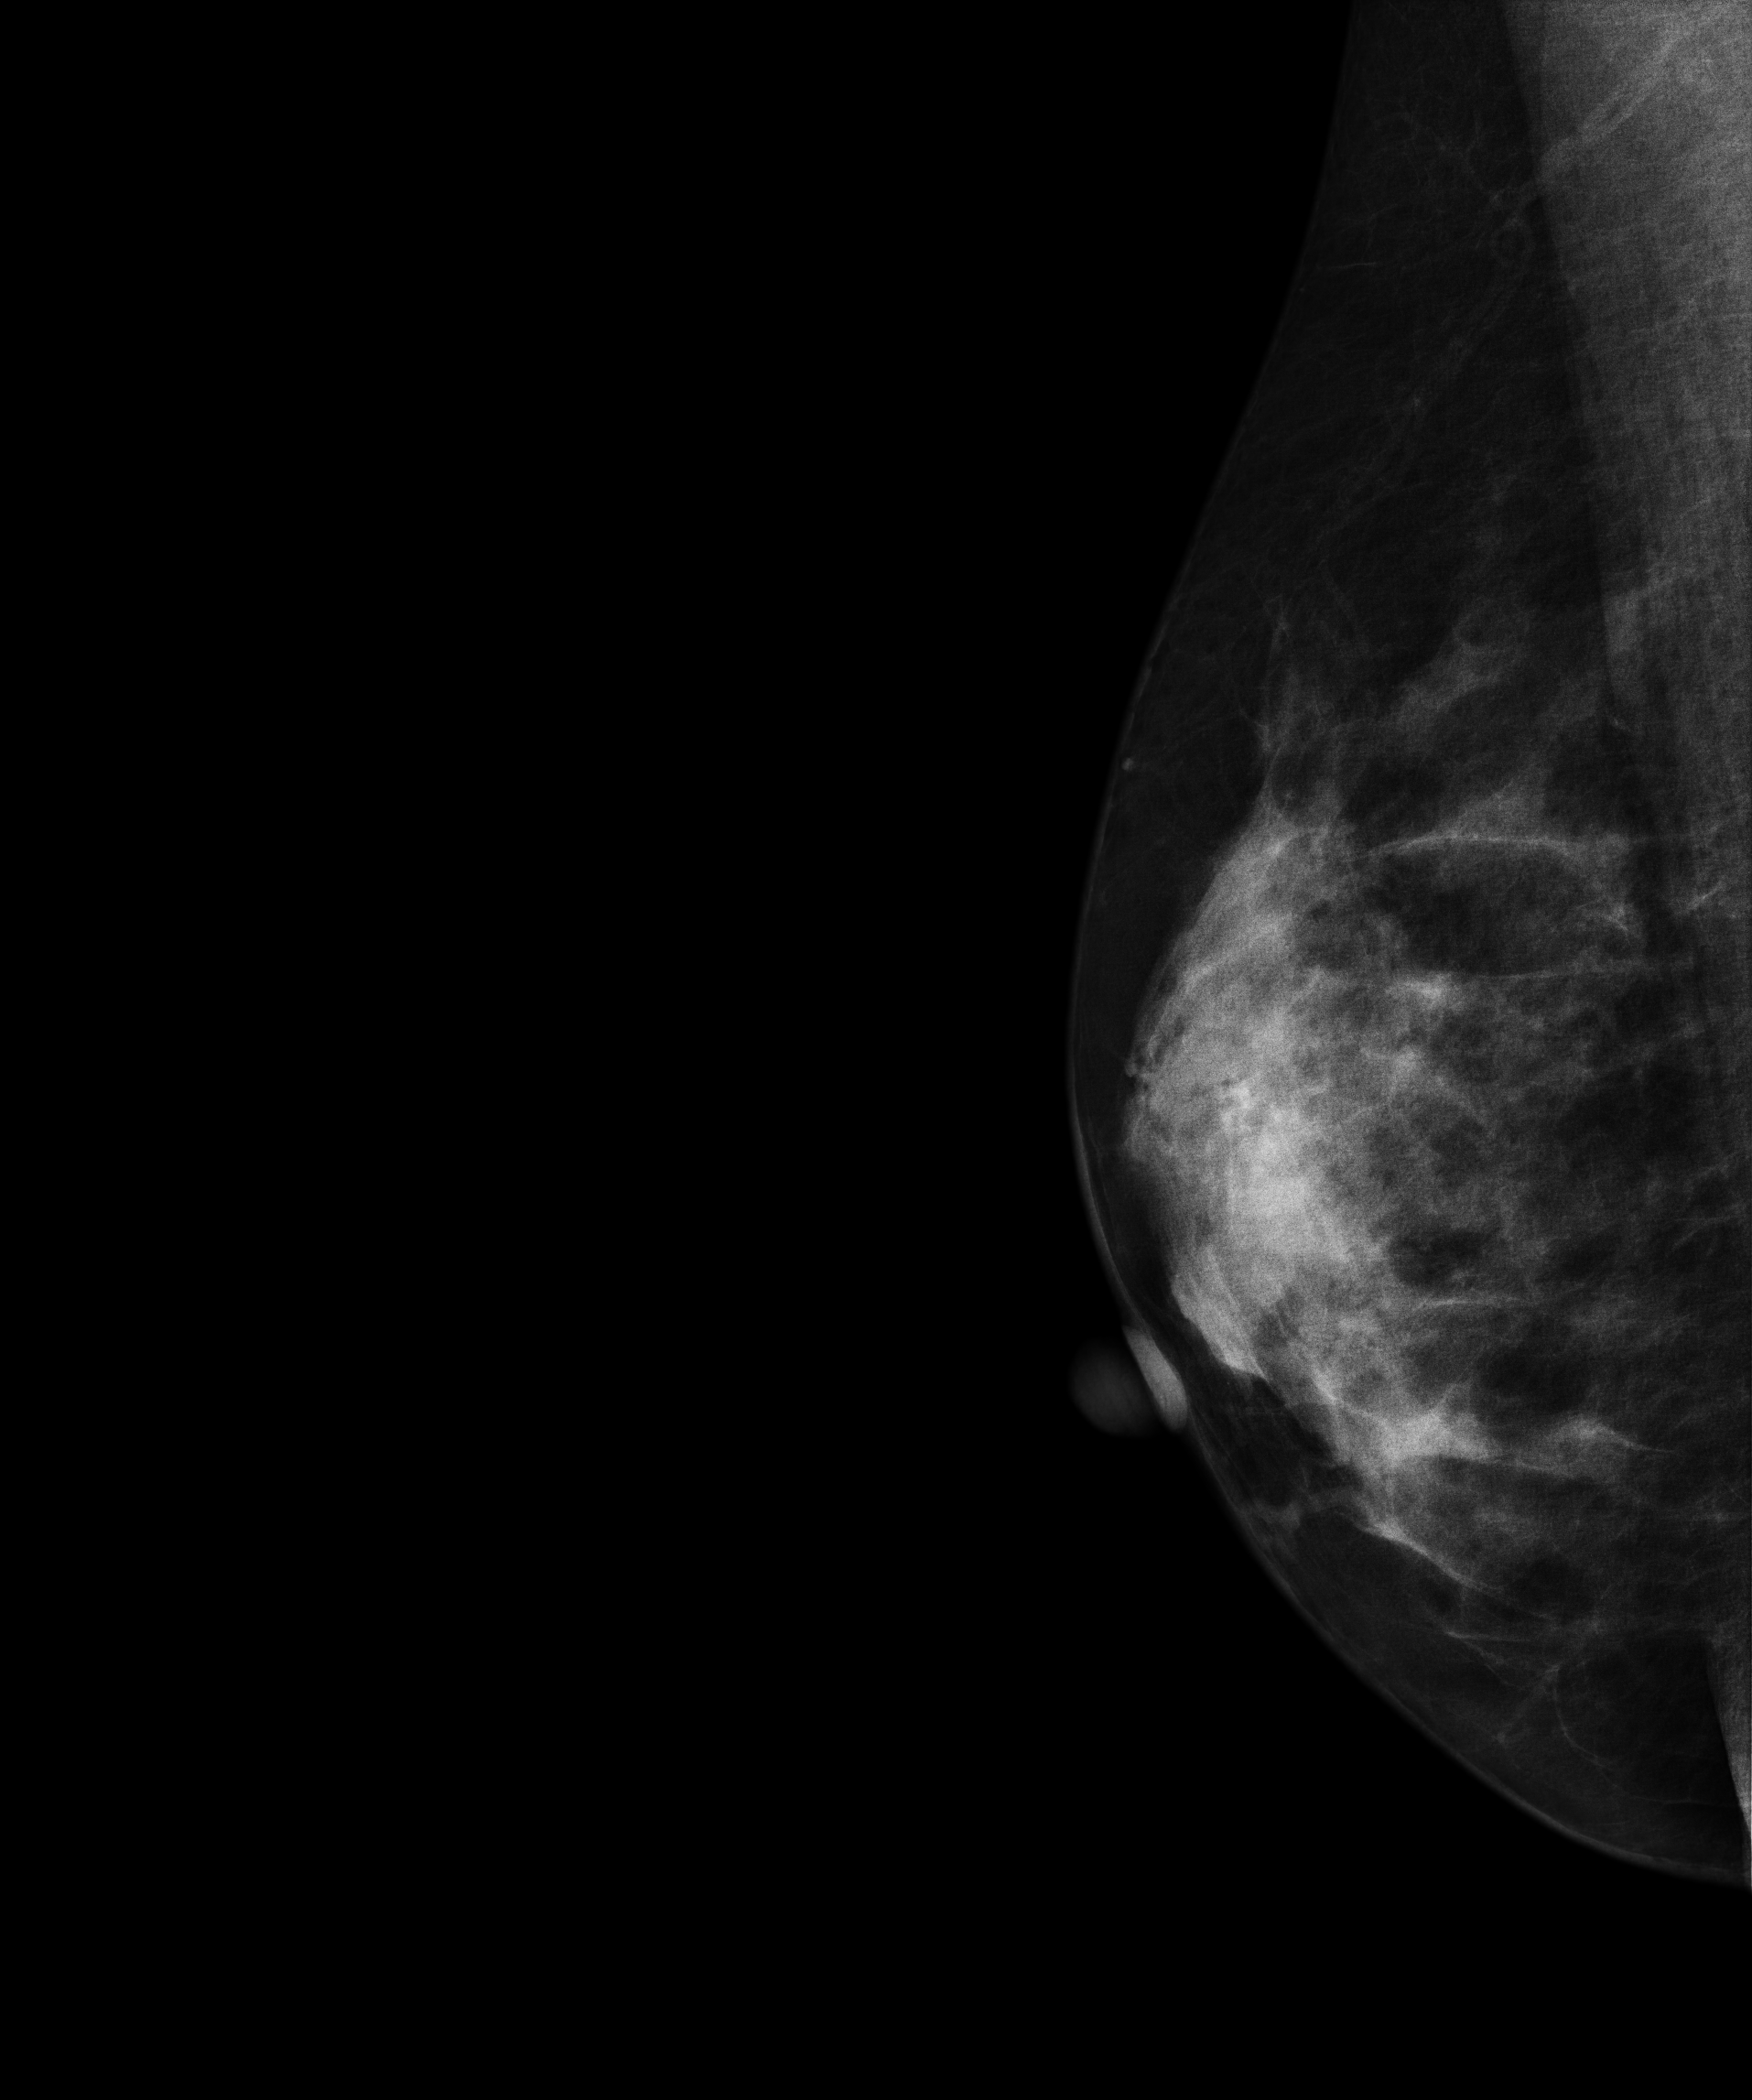
Mammogram — right MLO. Patient age 51.
Contralateral breast — no documented abnormality on this side.